Digital mammography. Right breast, CC projection. 61-year-old patient.
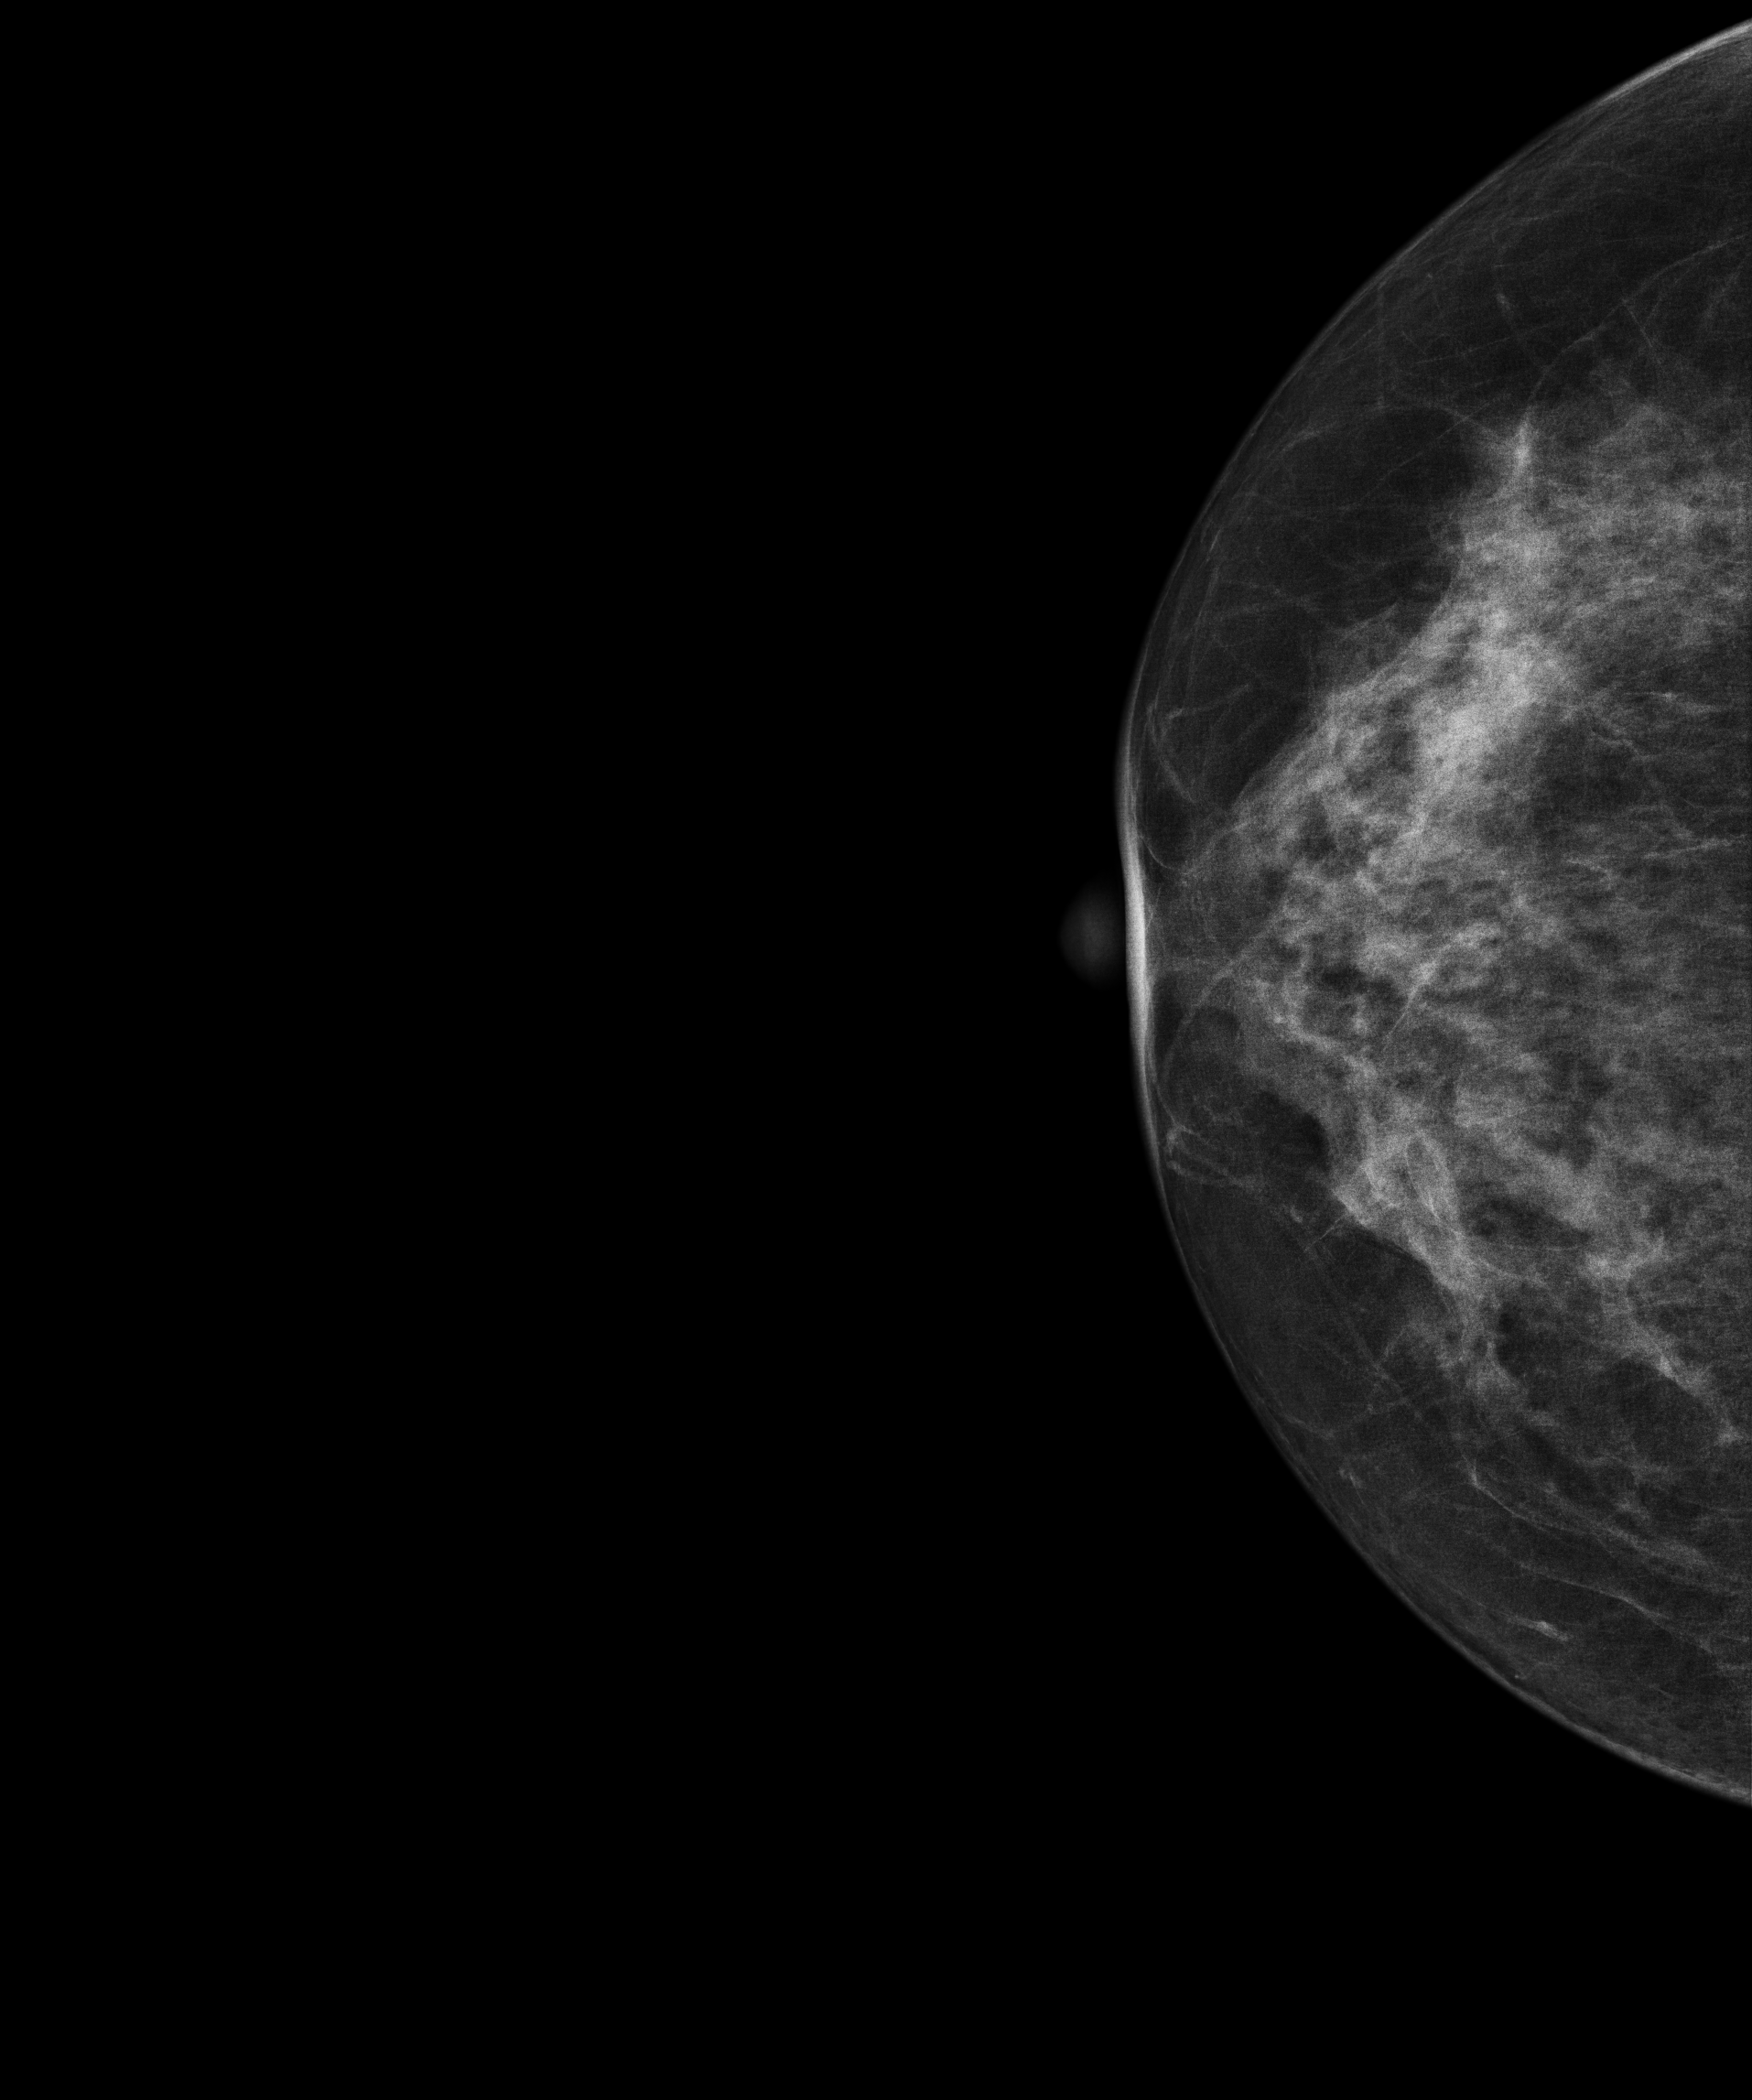
Contralateral breast — no documented abnormality on this side.